Digital mammography. Right breast, MLO projection. 33-year-old patient.
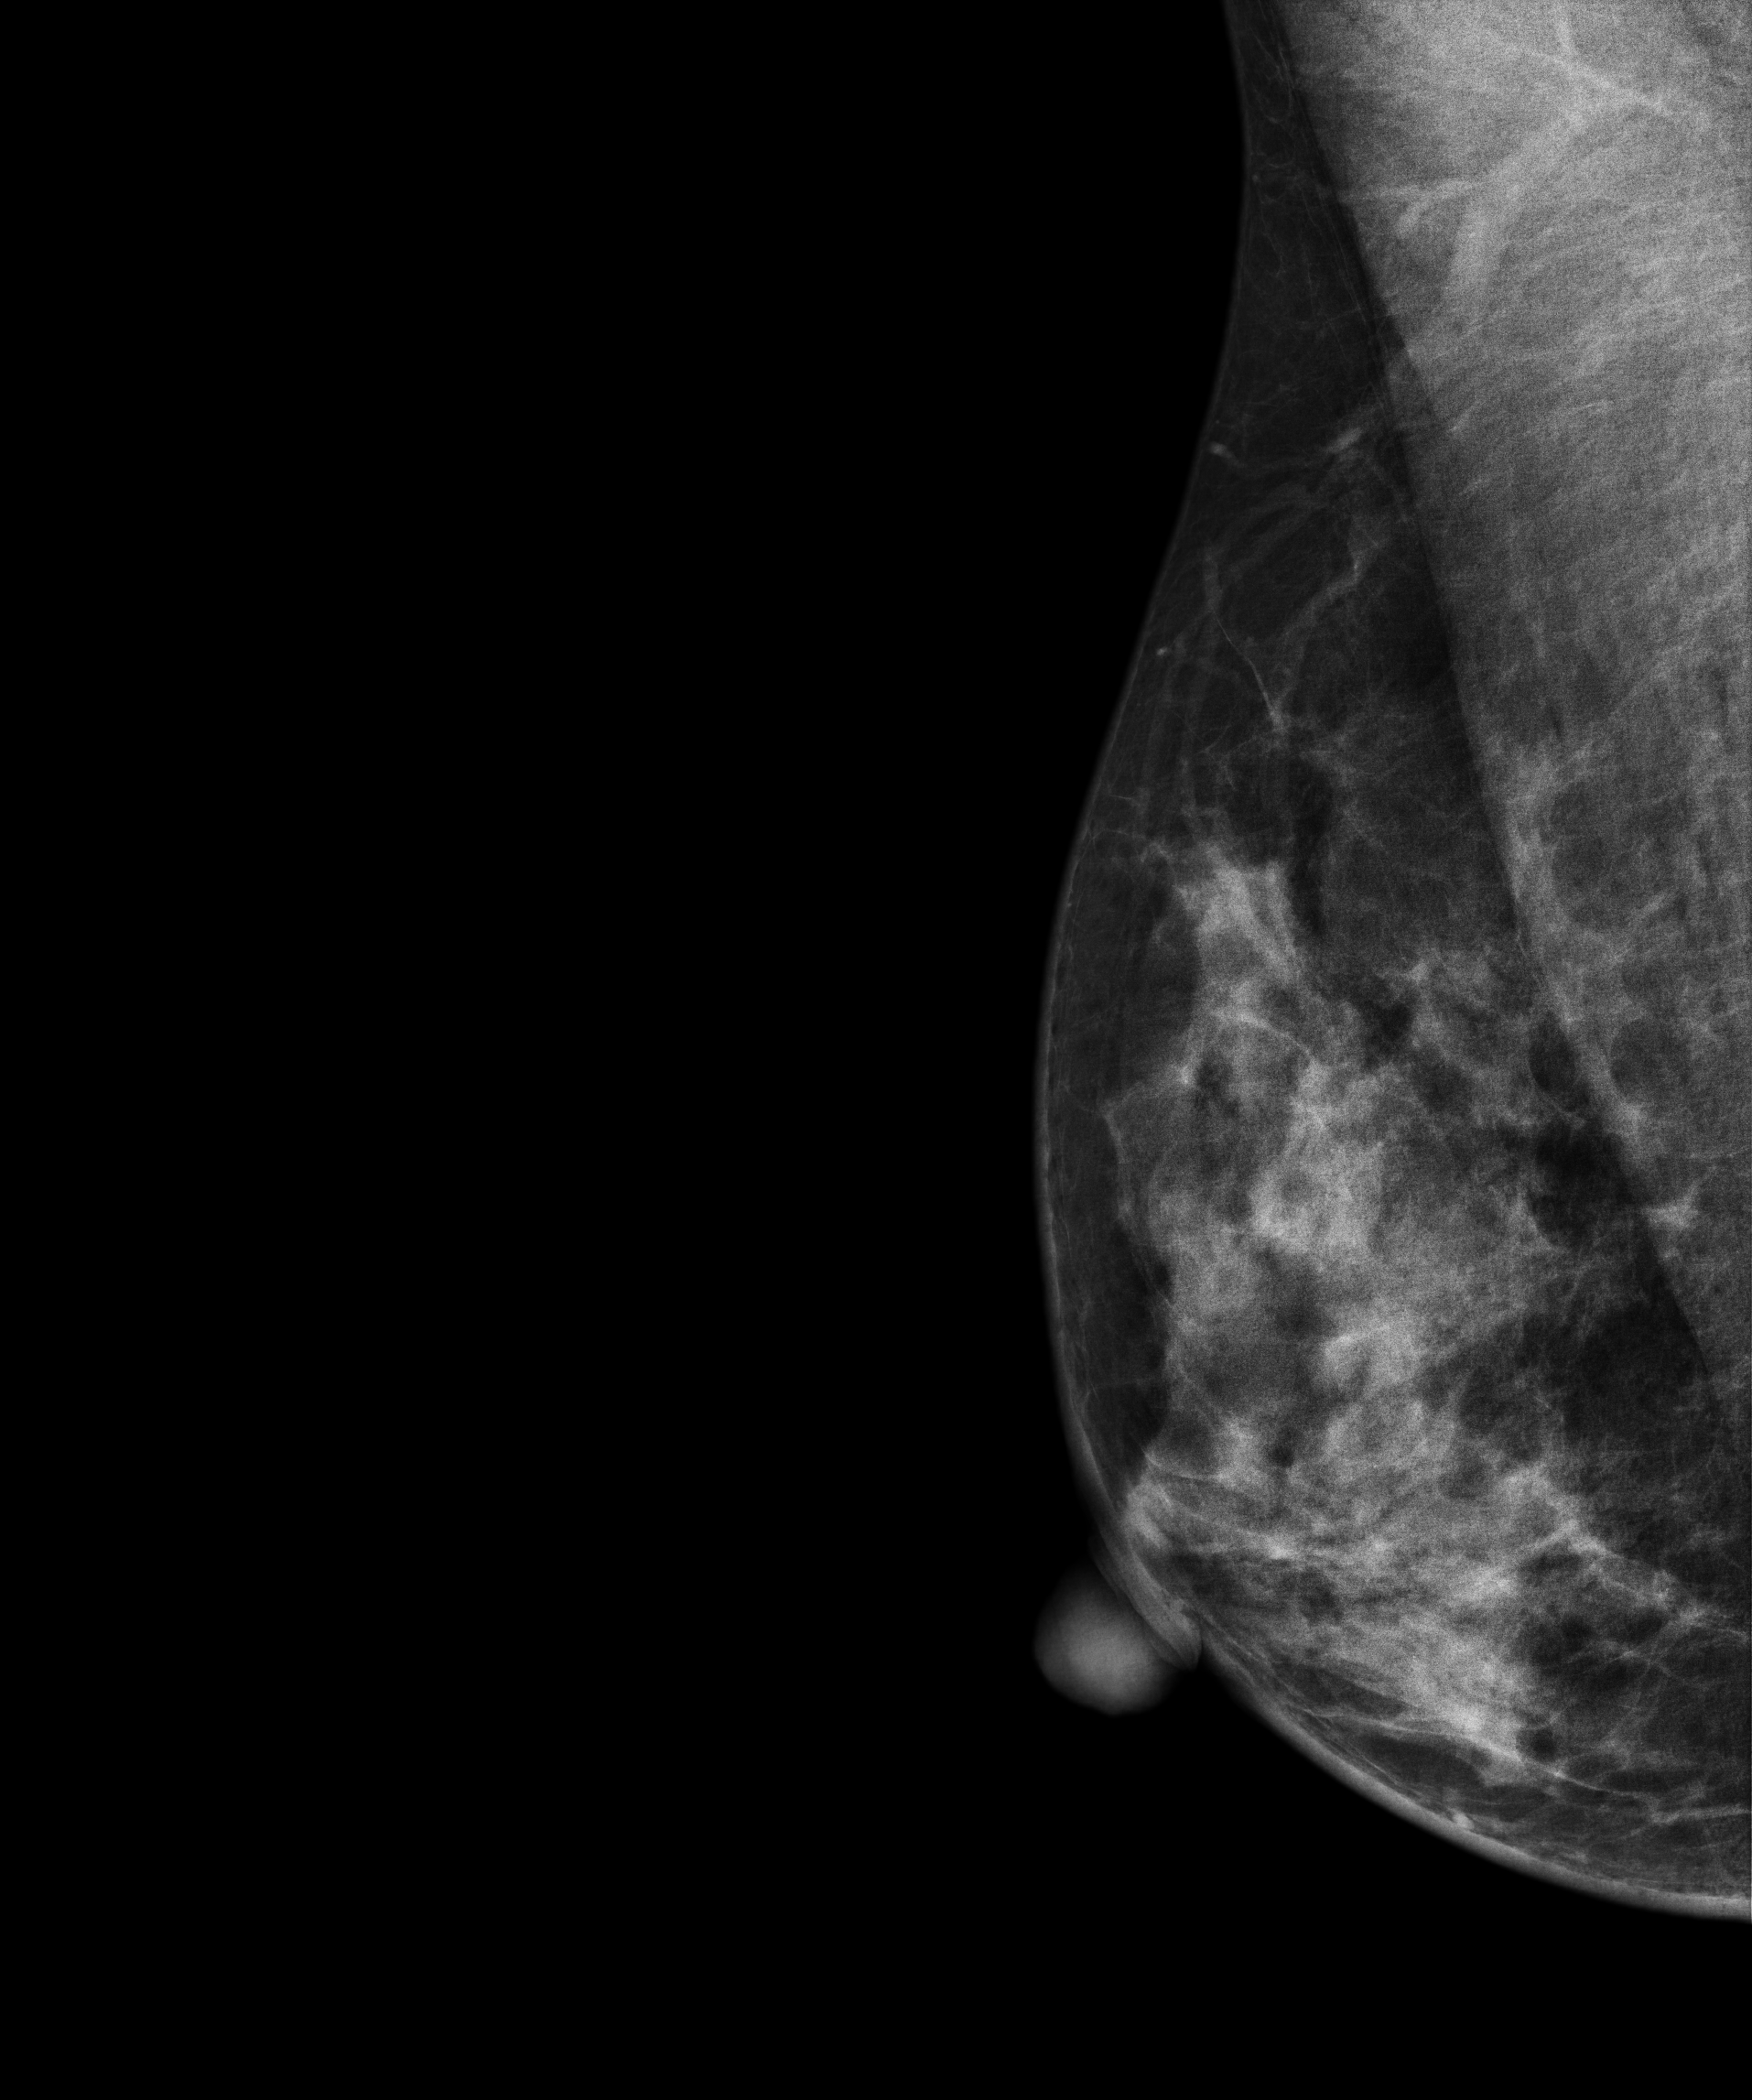
Contralateral breast — no documented abnormality on this side.